Digital mammography. Left breast, CC projection. Patient age 68.
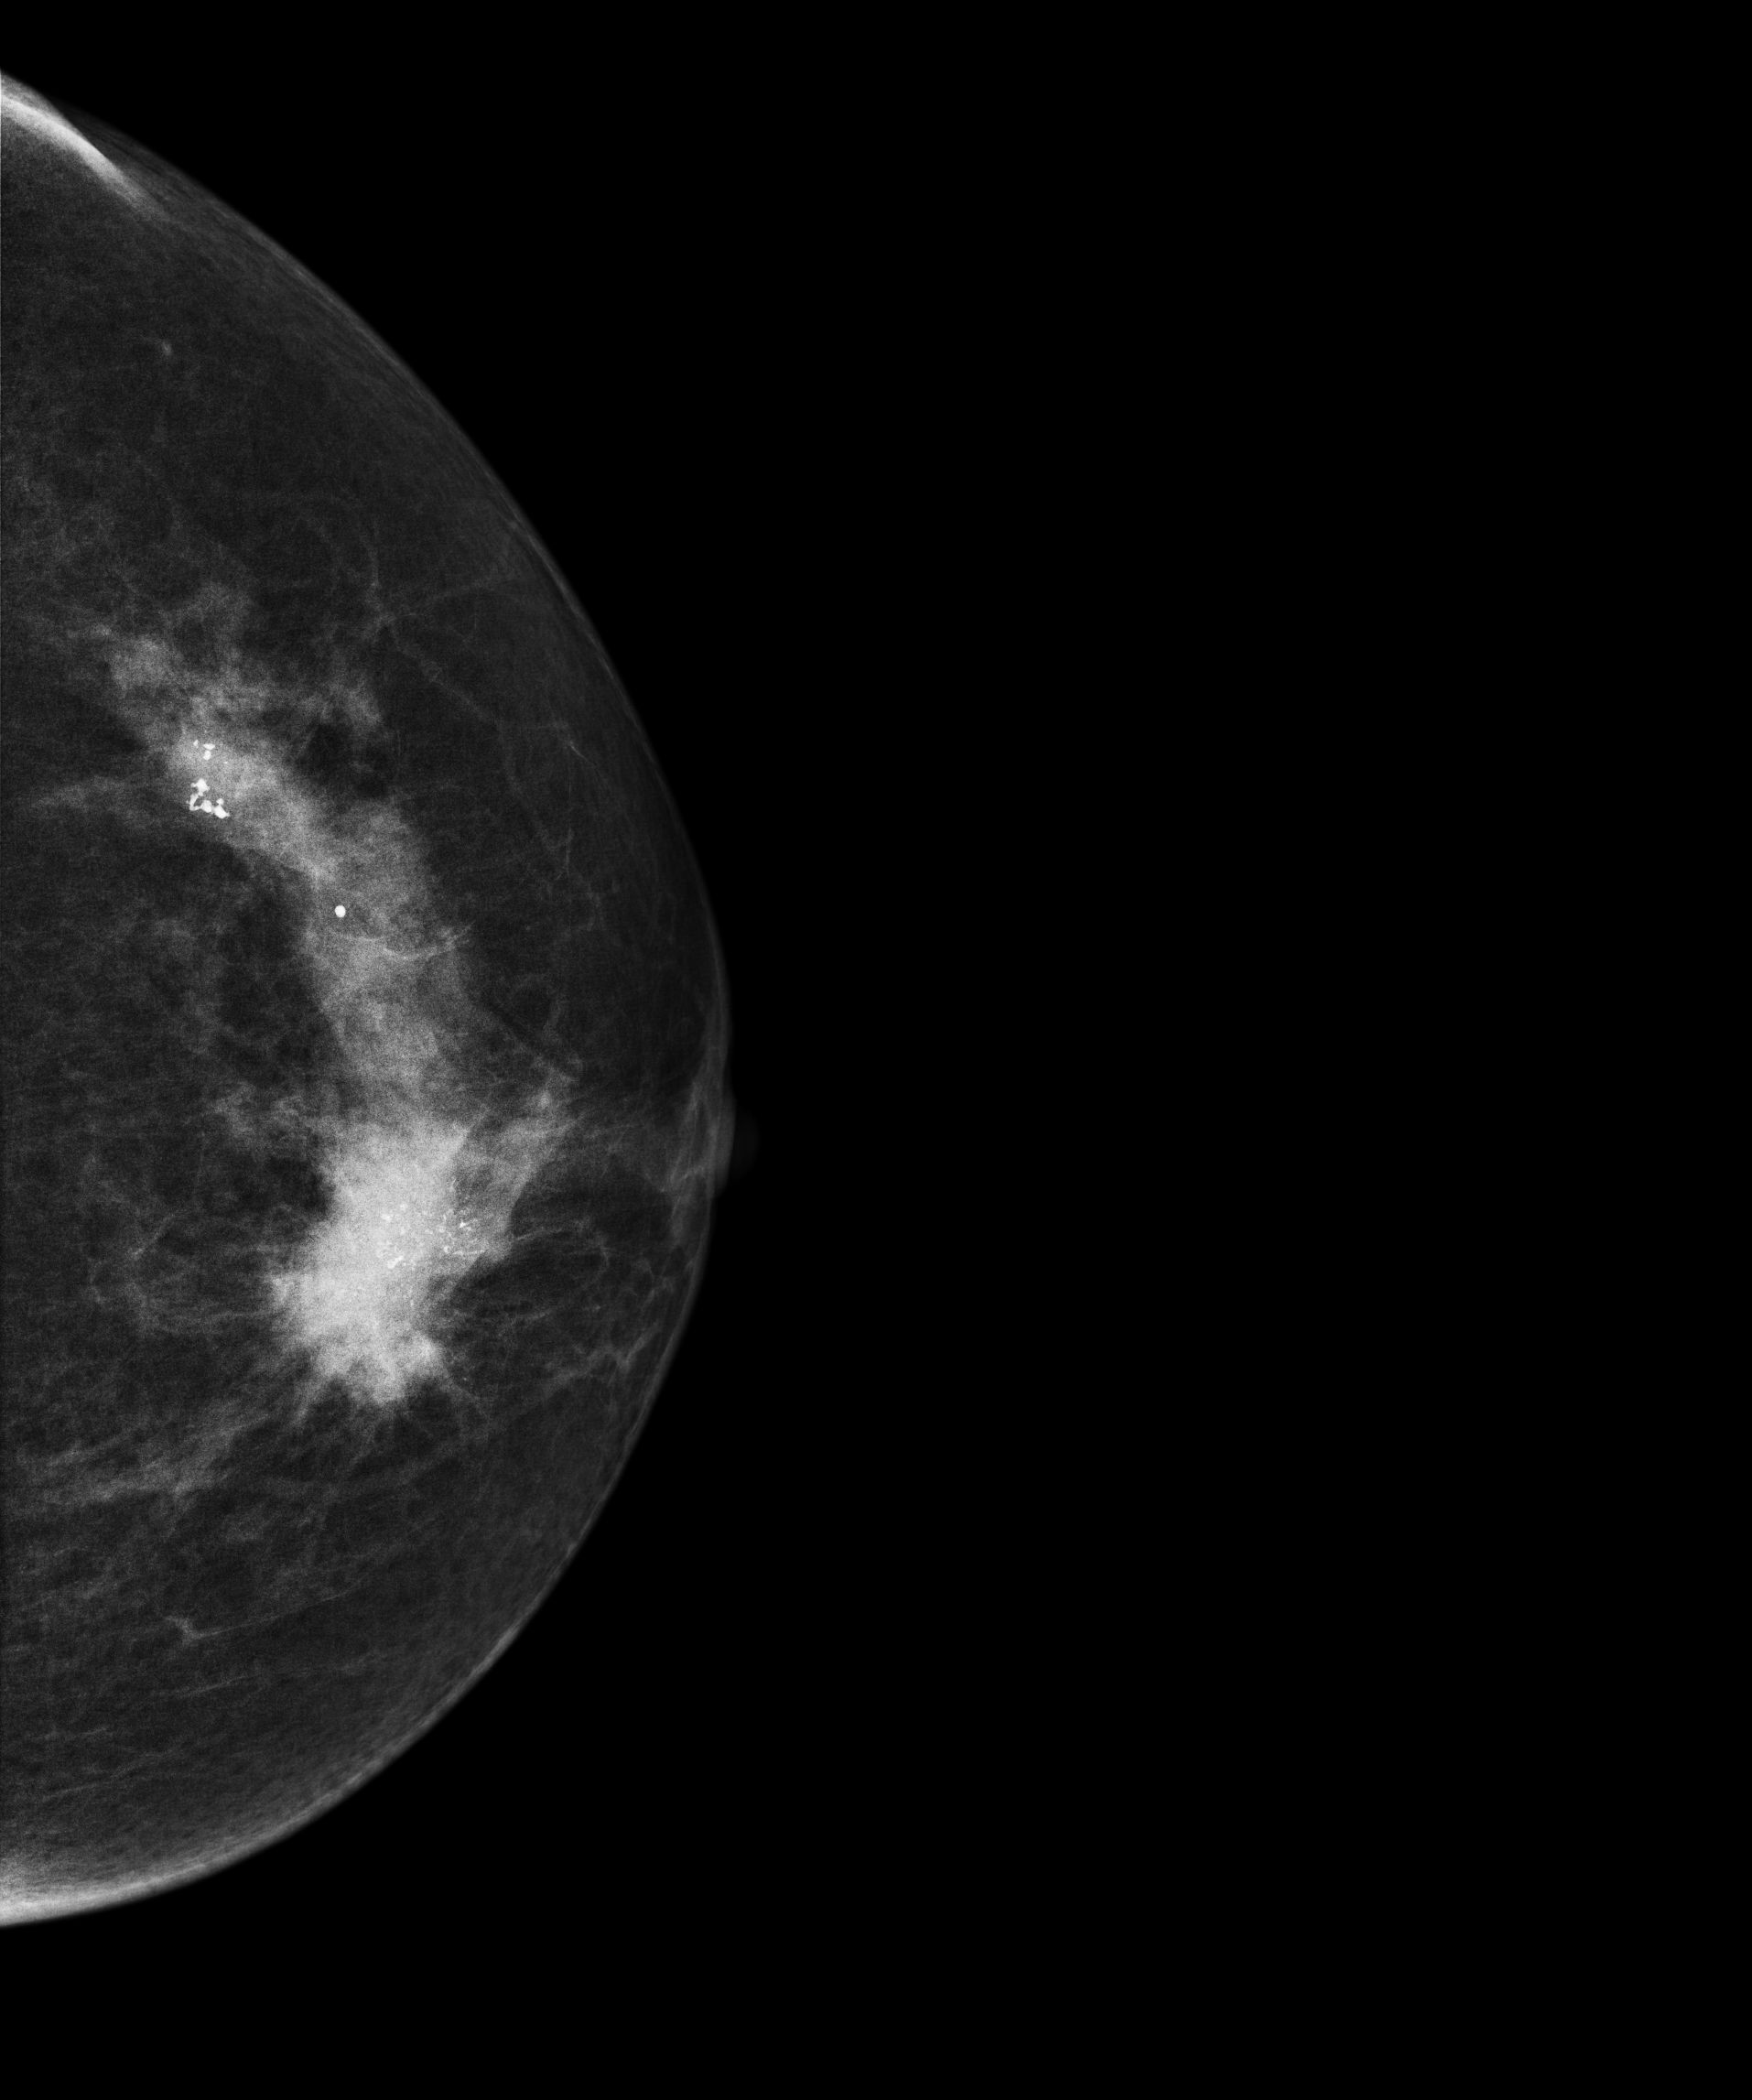
This breast has a mass and calcifications, histologically confirmed malignant.